CC mammogram of the right breast. 44 y/o patient.
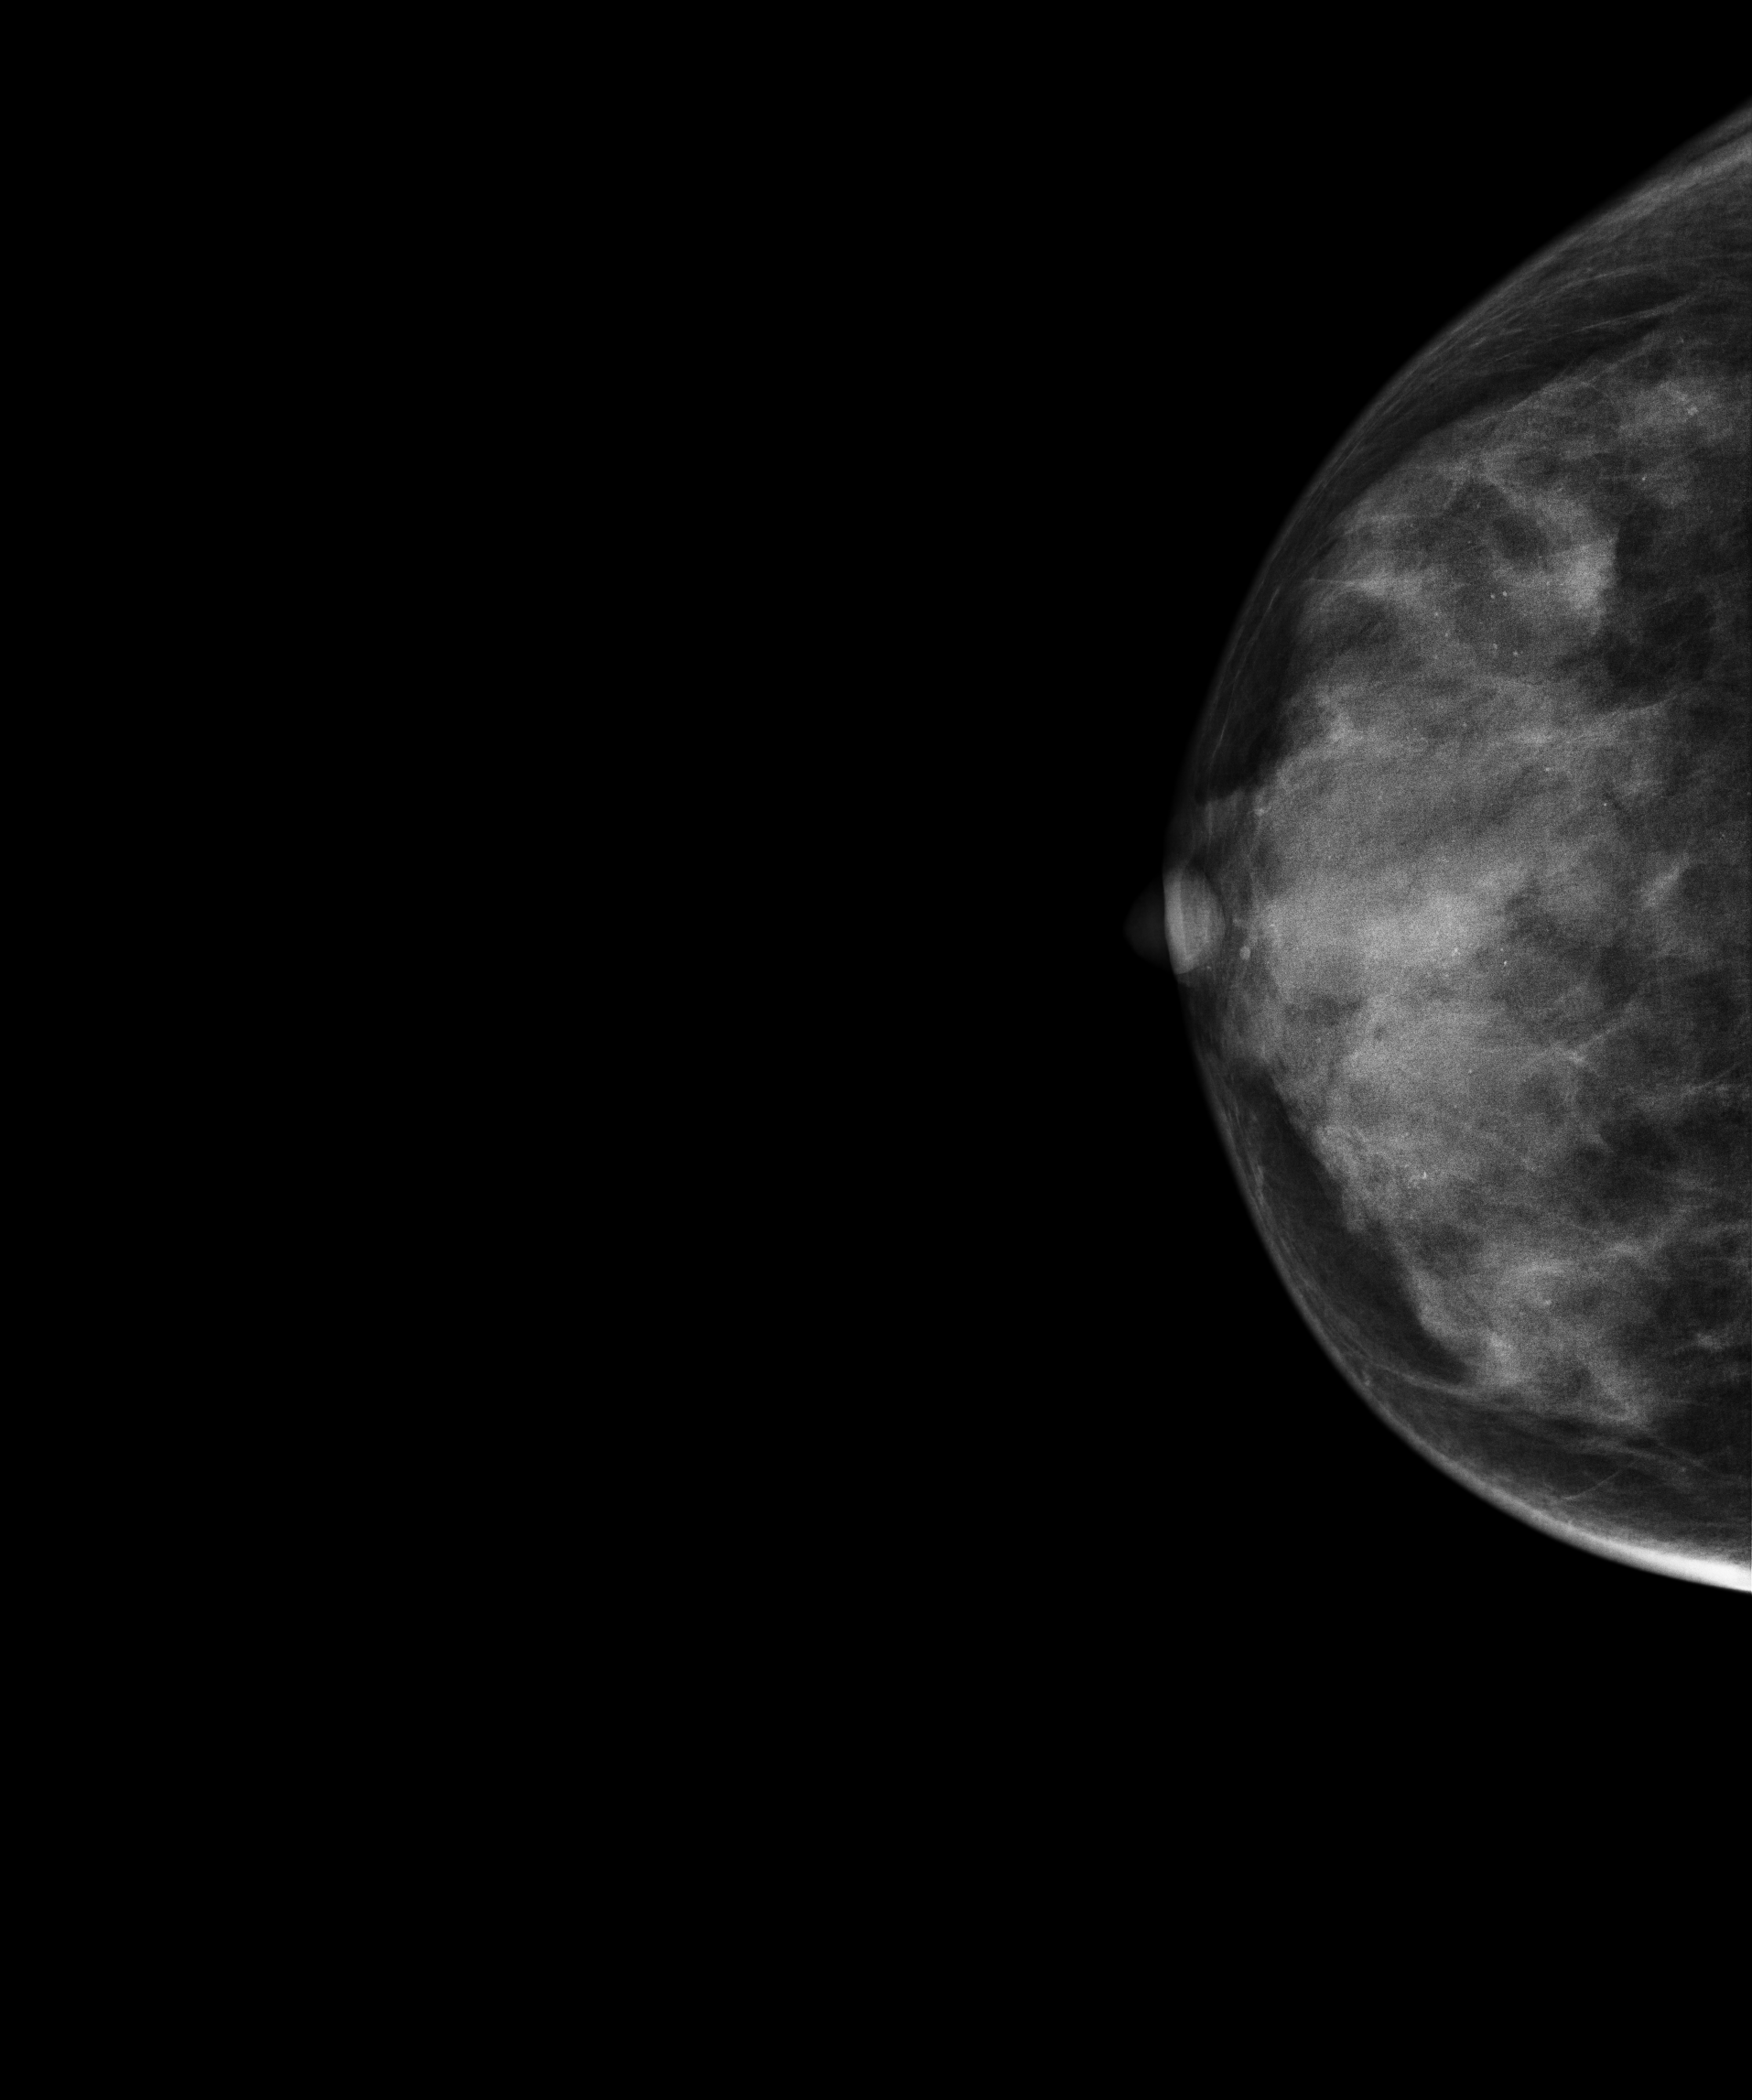
This breast has calcifications, pathology-confirmed benign.